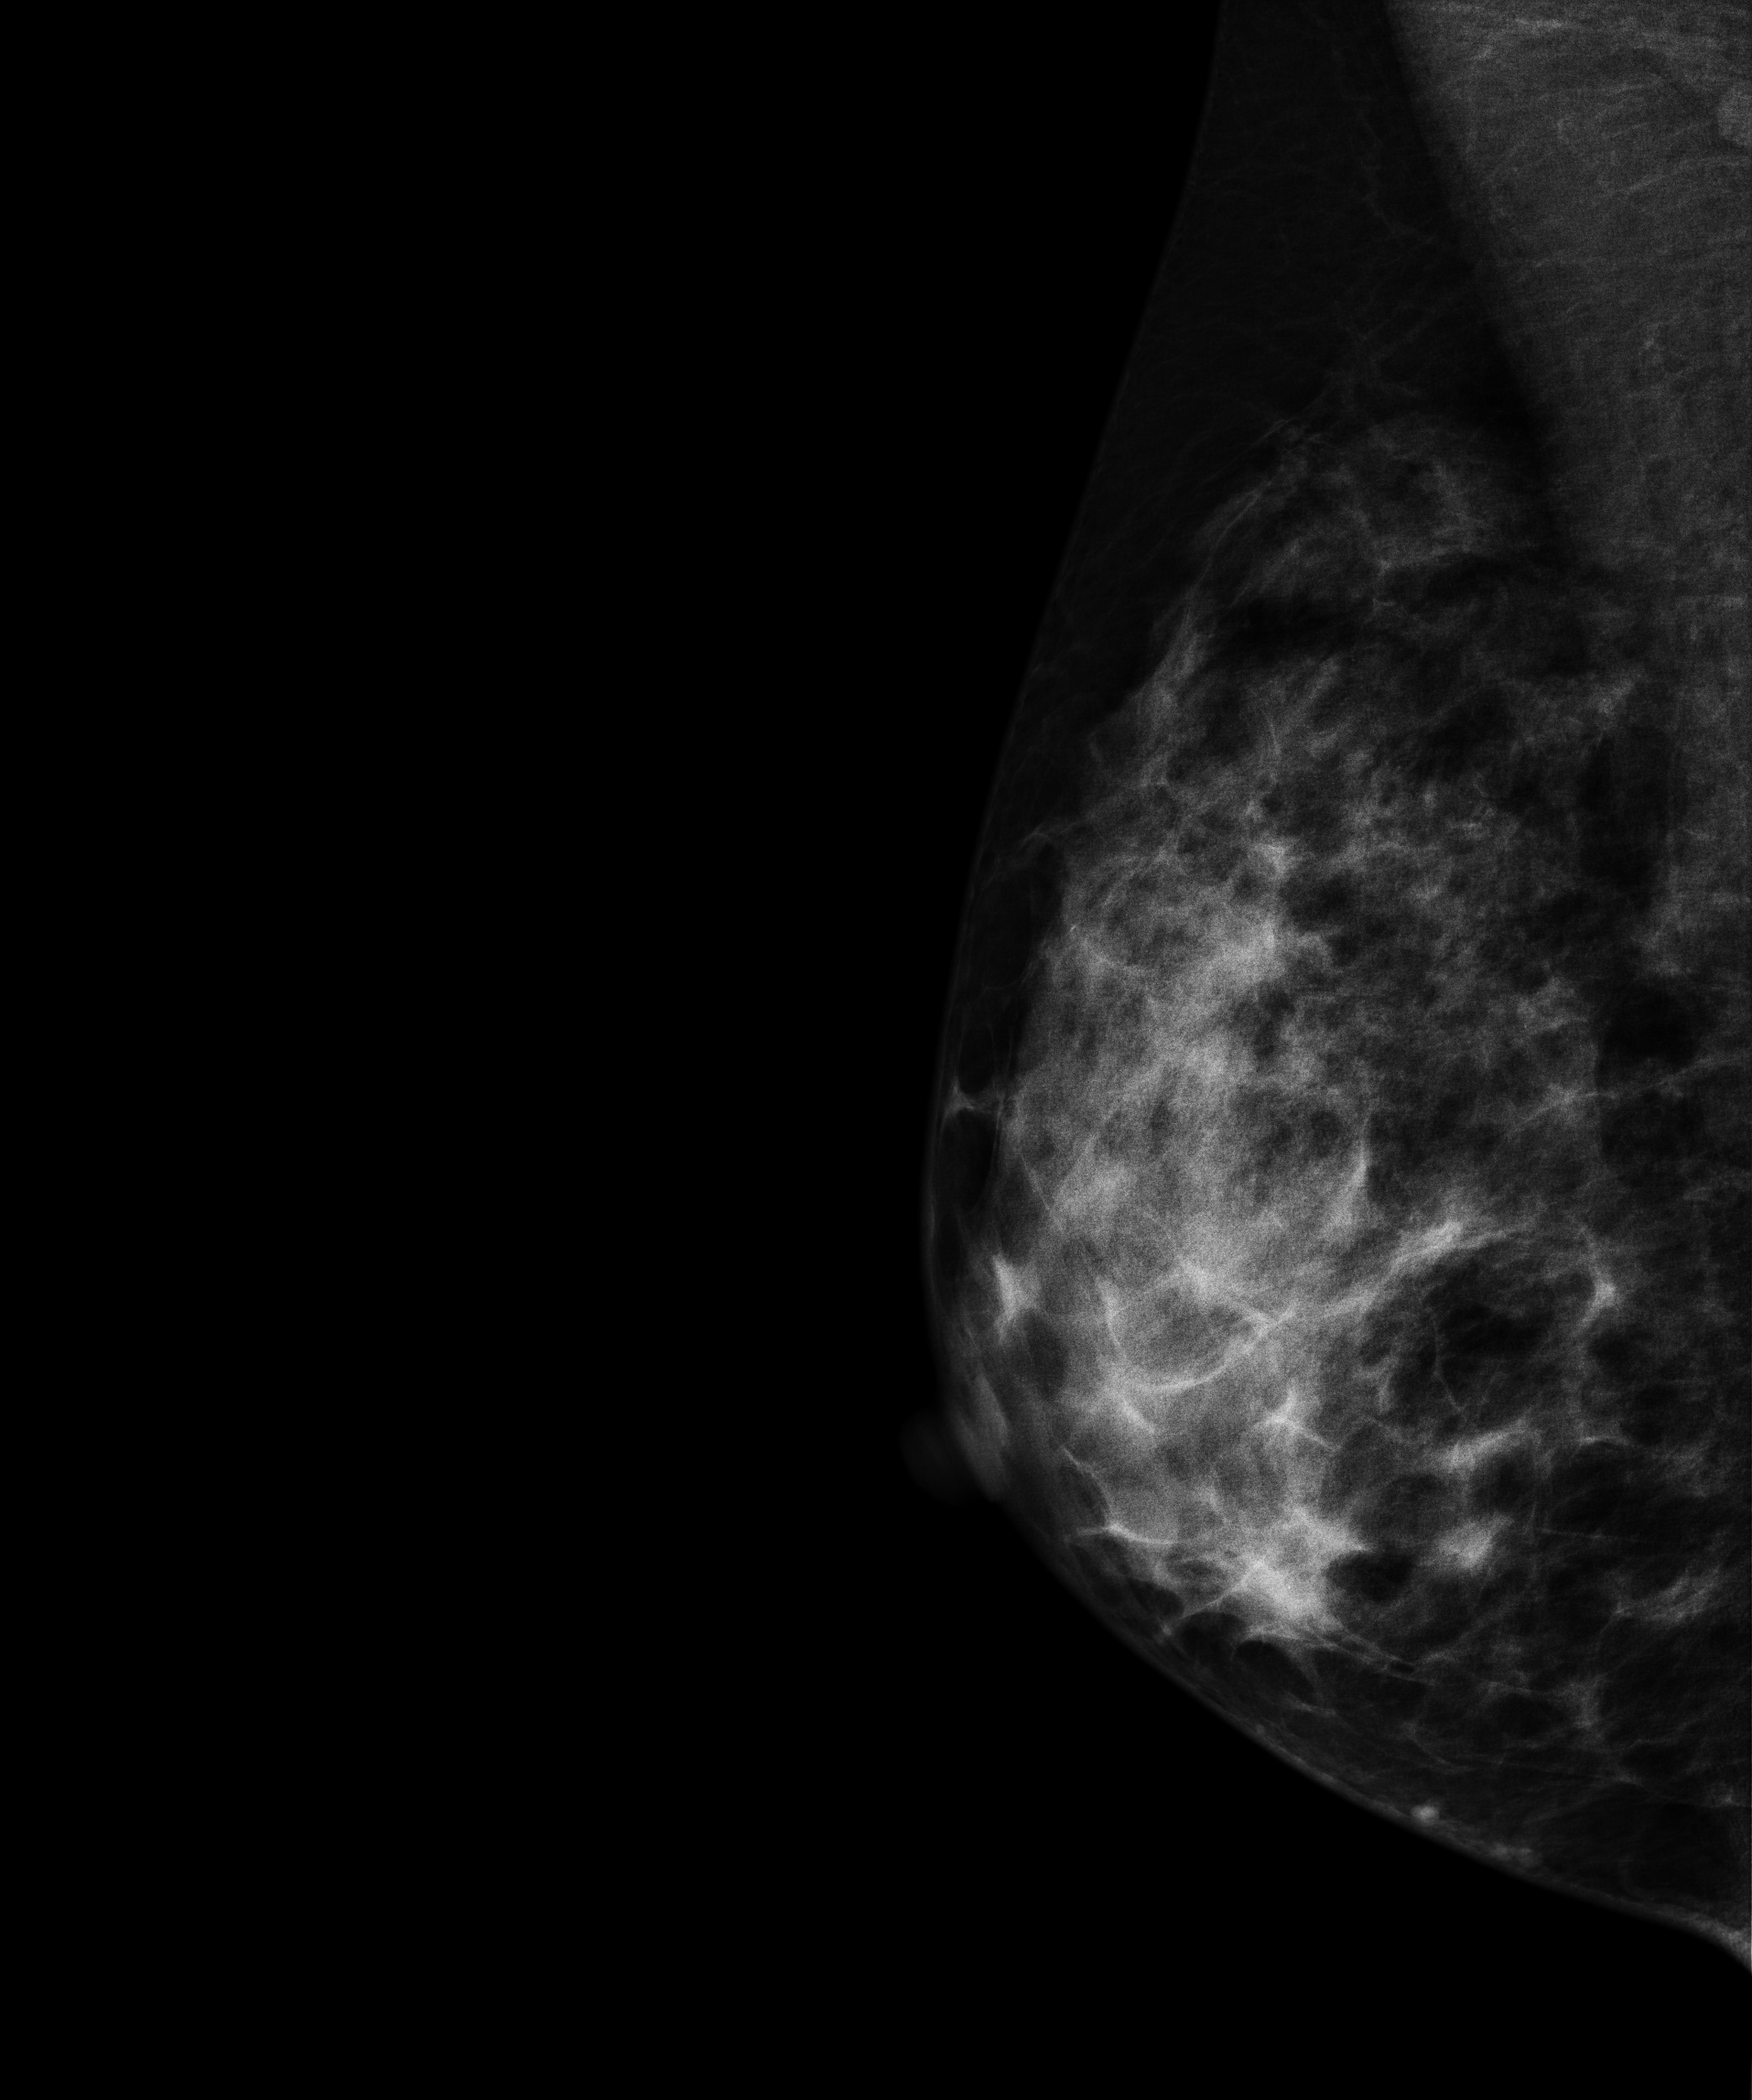
Medio-lateral oblique mammogram of the right breast. 38-year-old patient.
This breast has a mass, biopsy-confirmed malignant.